Medio-lateral oblique mammogram of the left breast. Patient age 62.
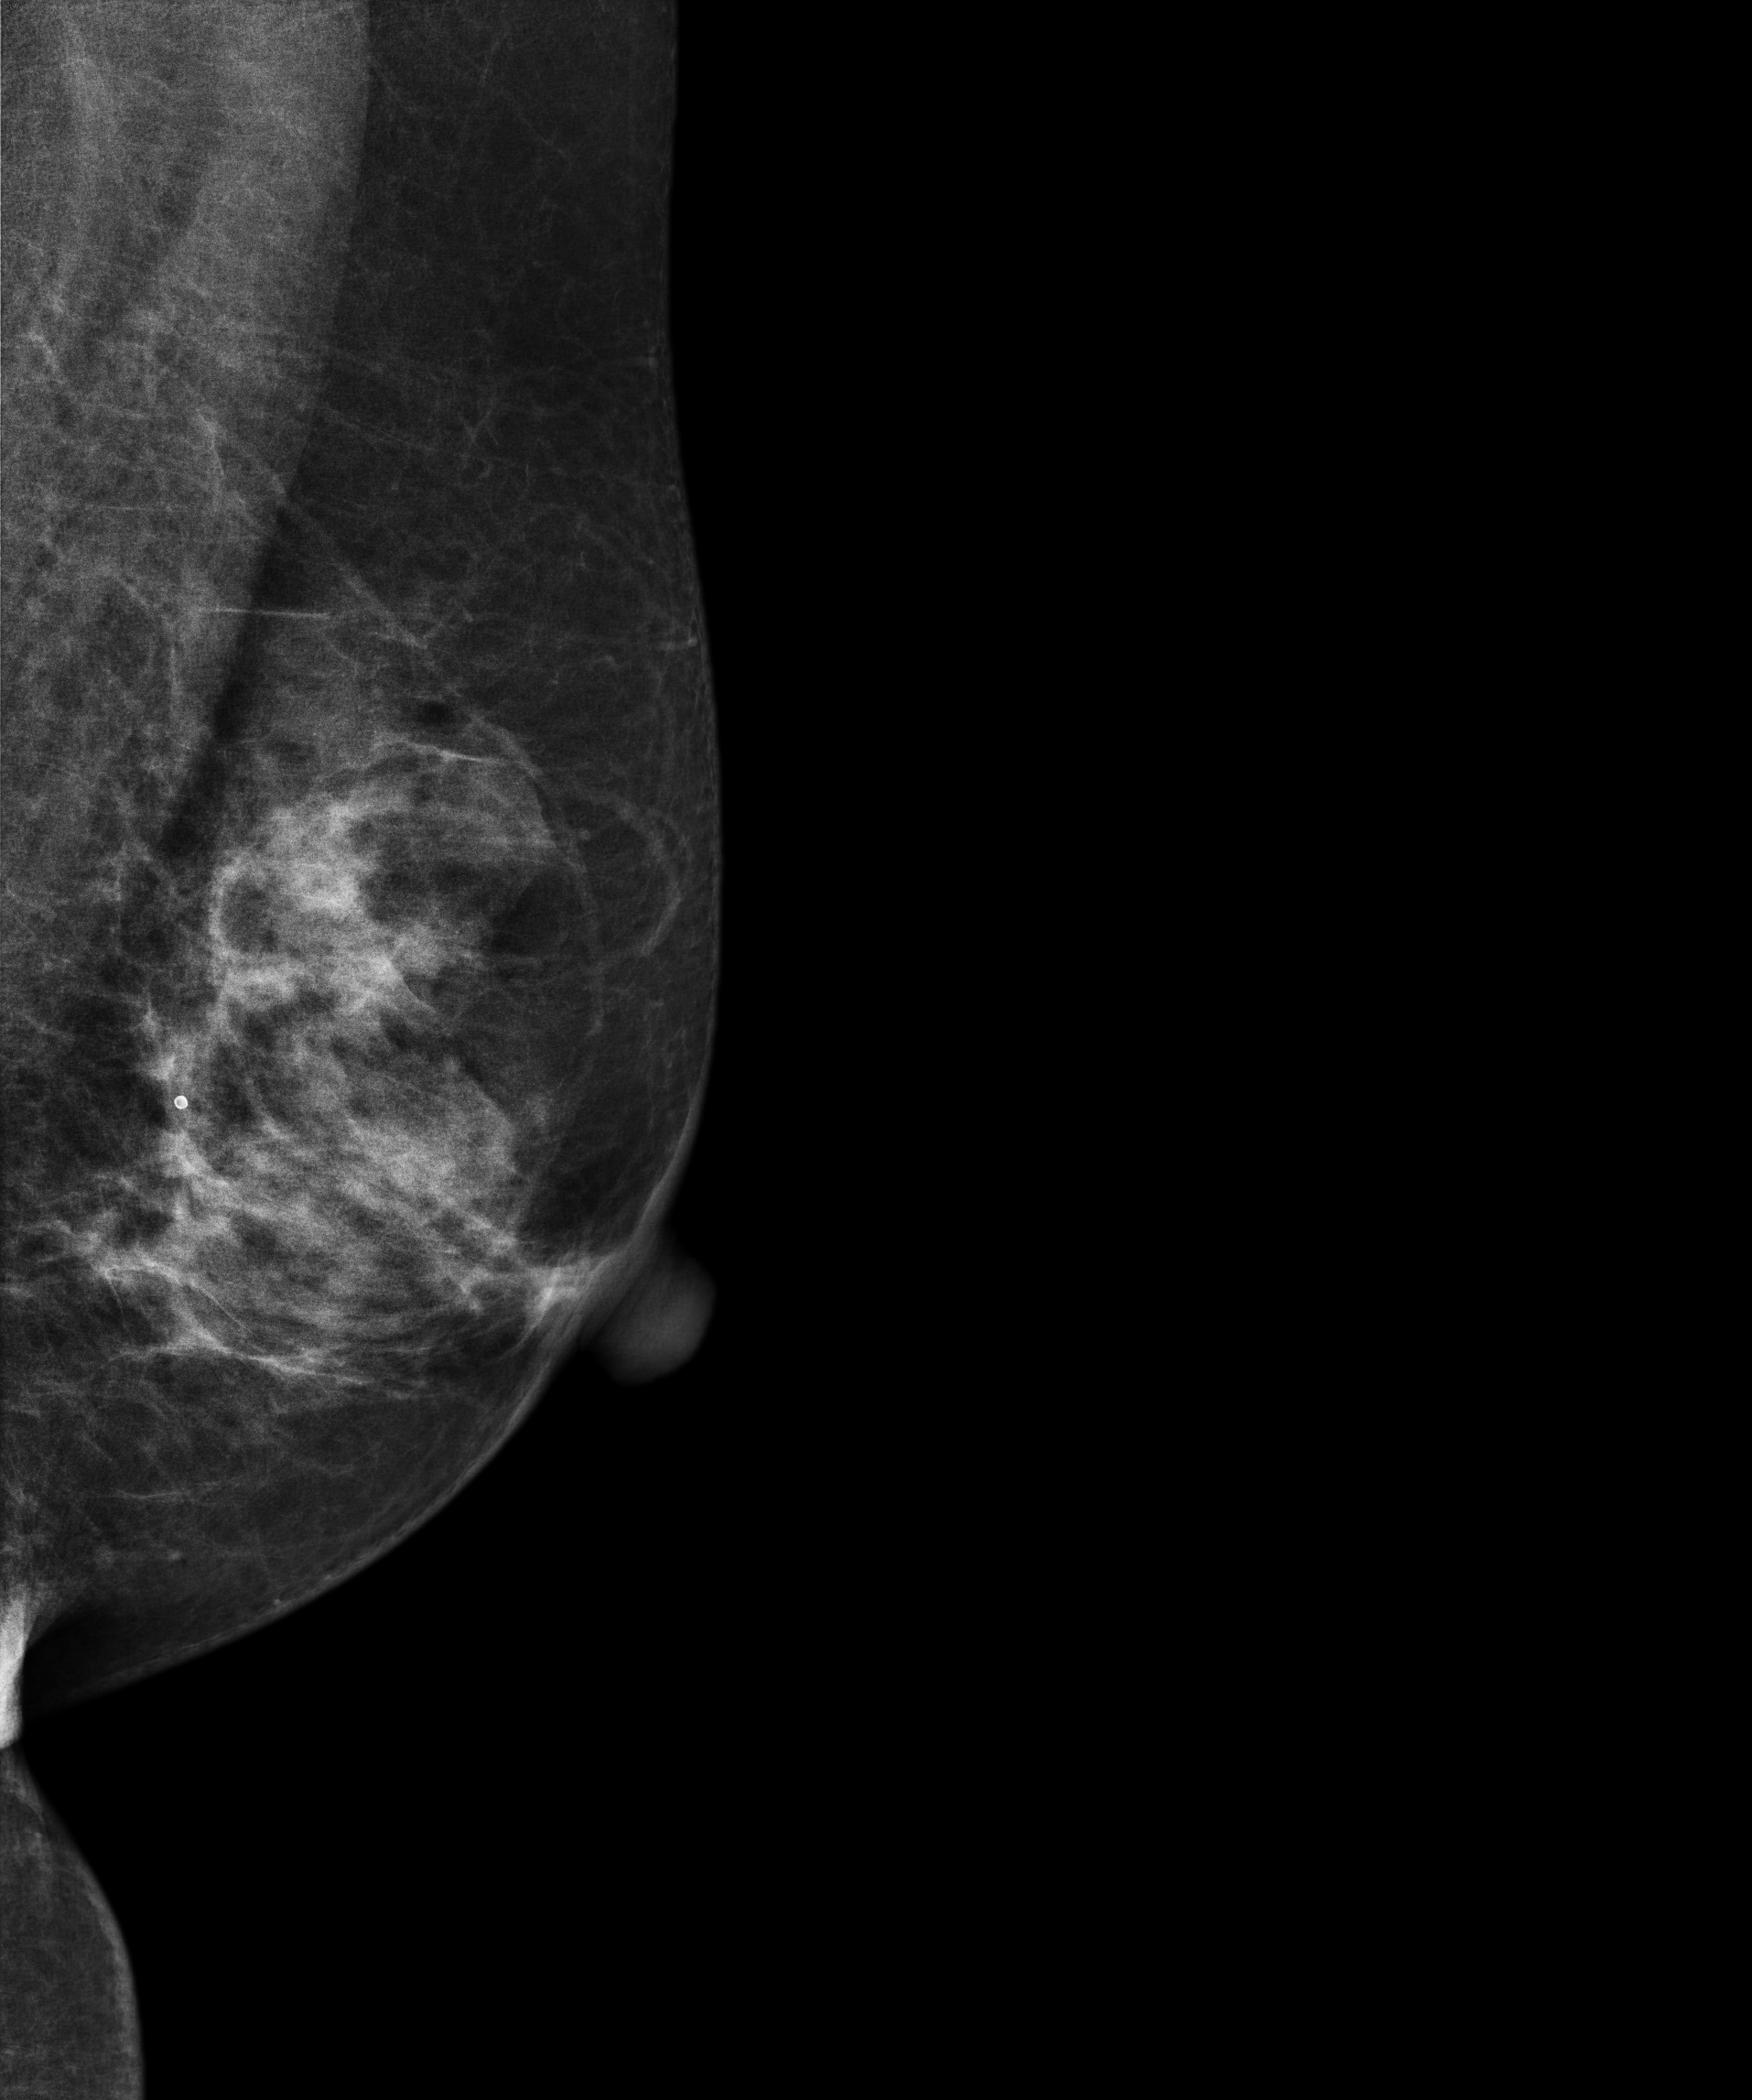
Contralateral breast — no documented abnormality on this side.